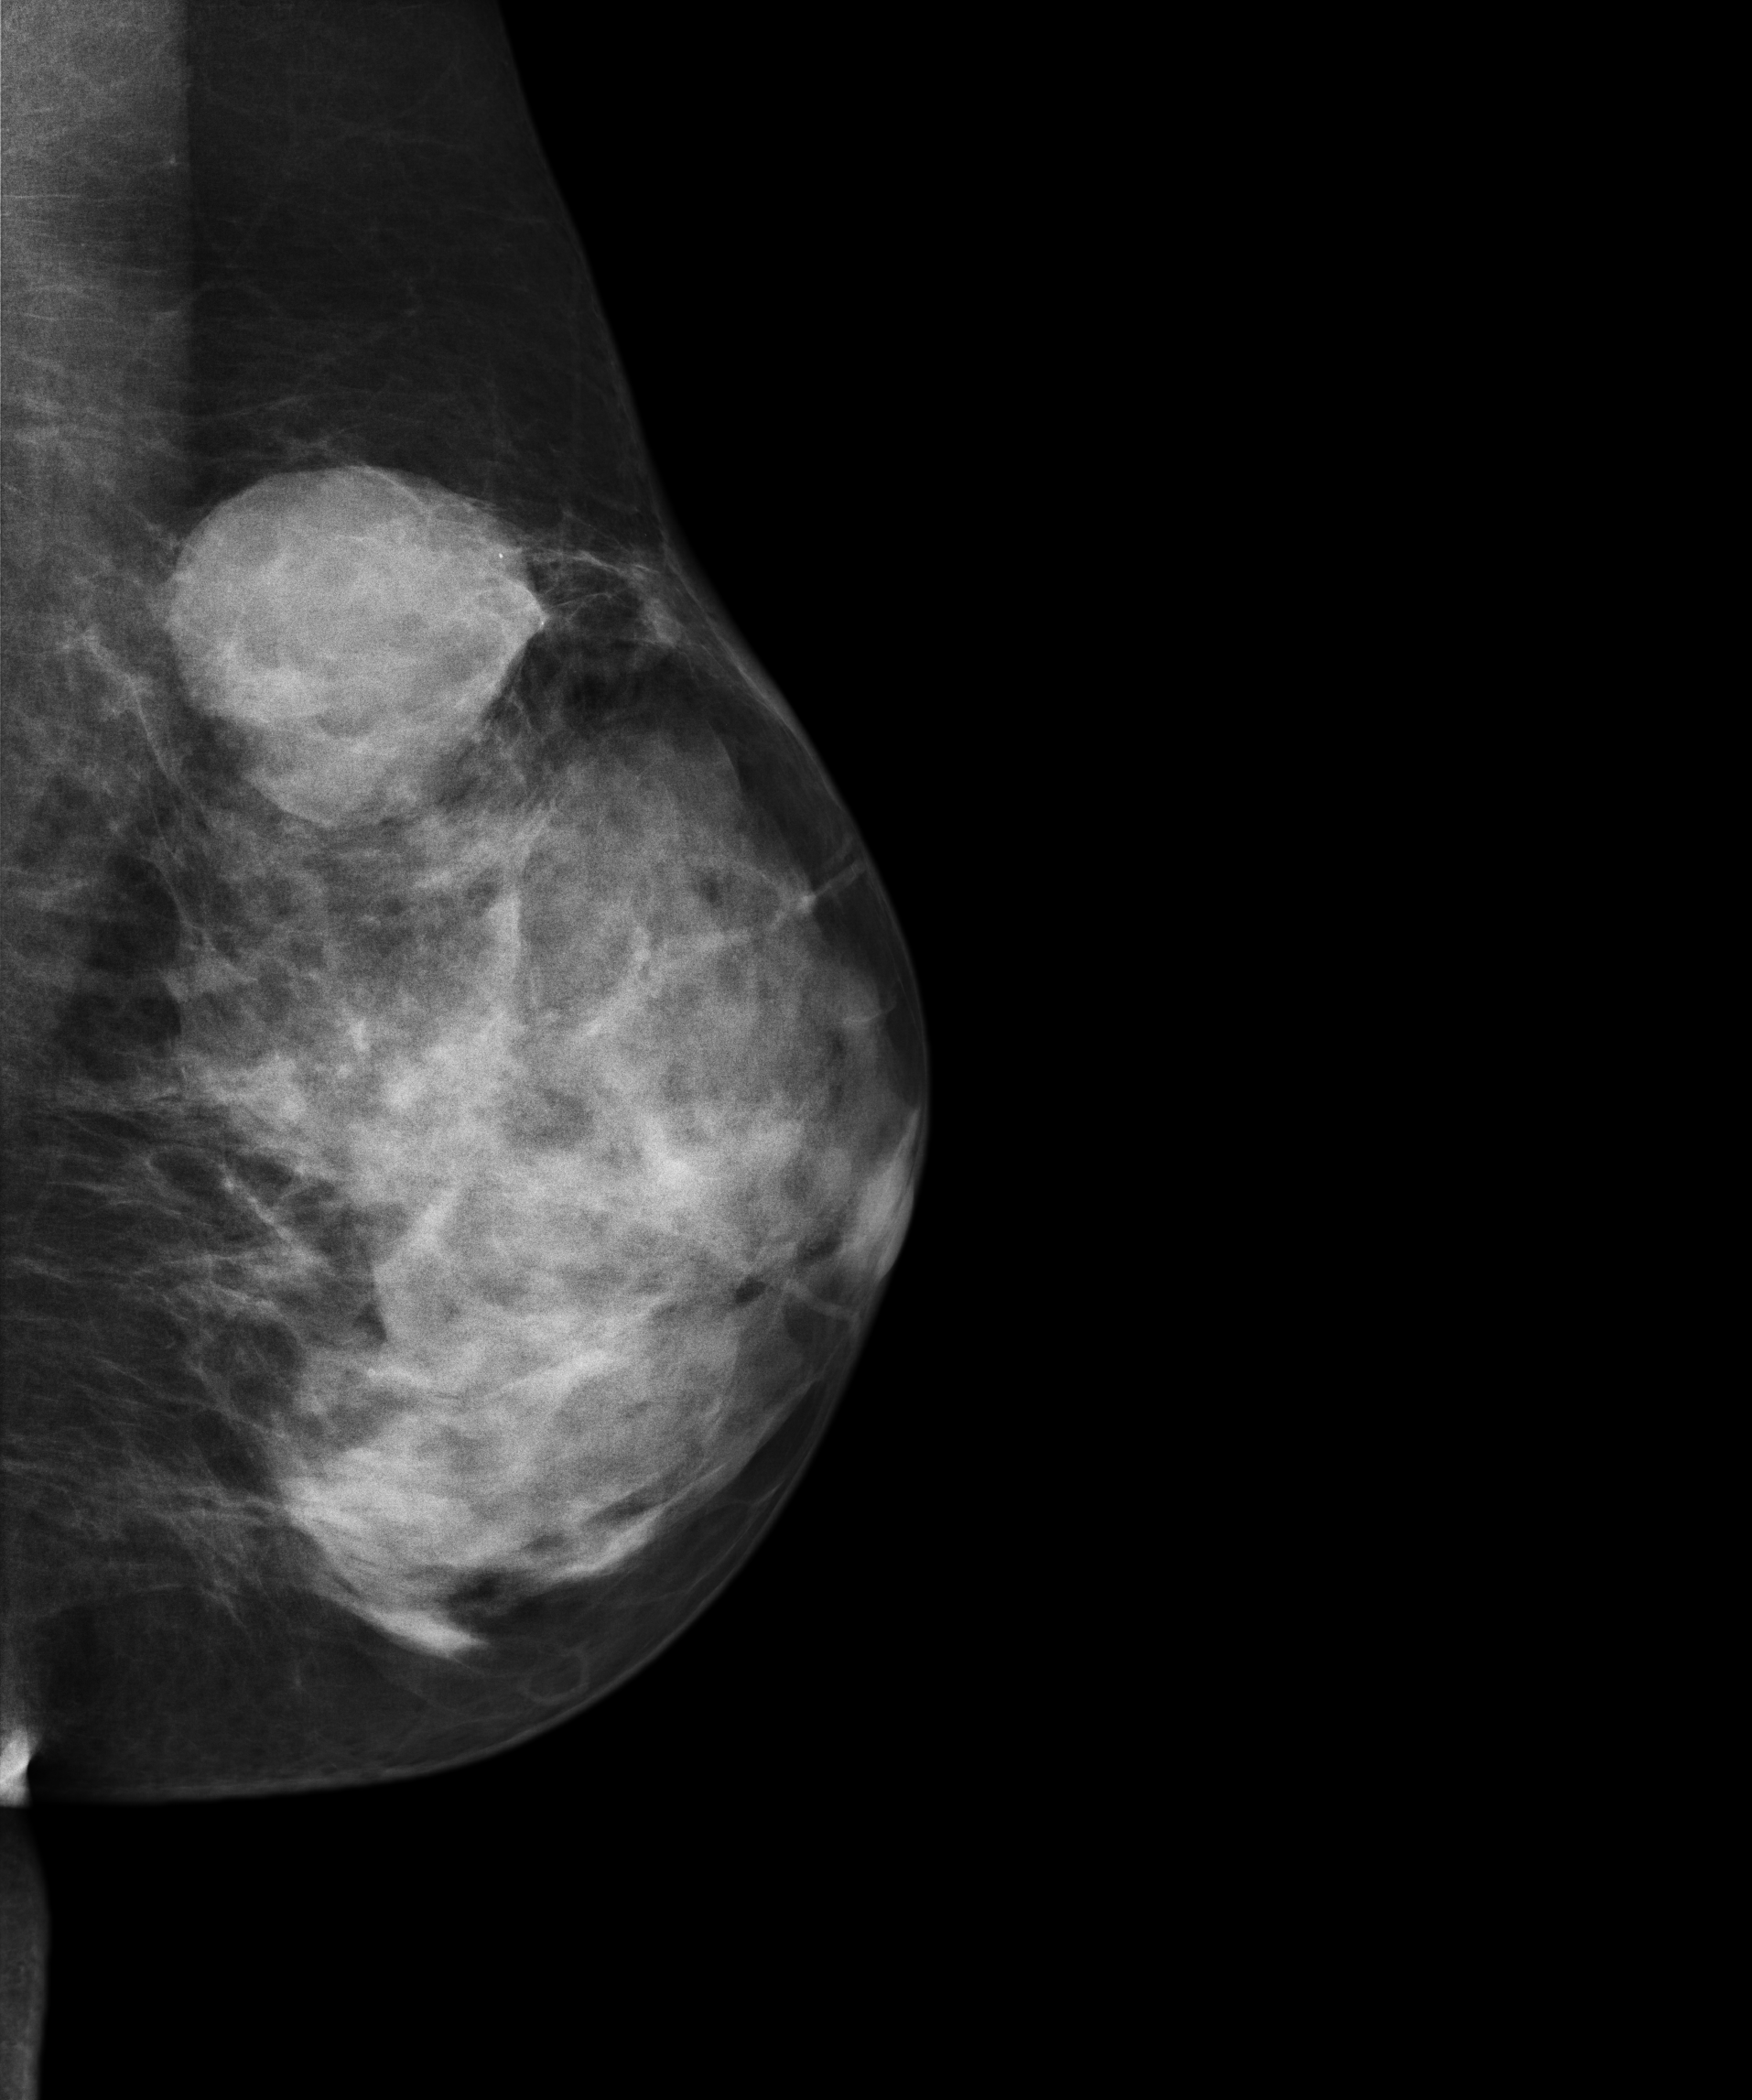
Medio-lateral oblique mammogram of the left breast. Patient age 56.
This breast has a mass, histologically confirmed malignant.